Digital mammography. Right breast, MLO projection. 25 y/o patient.
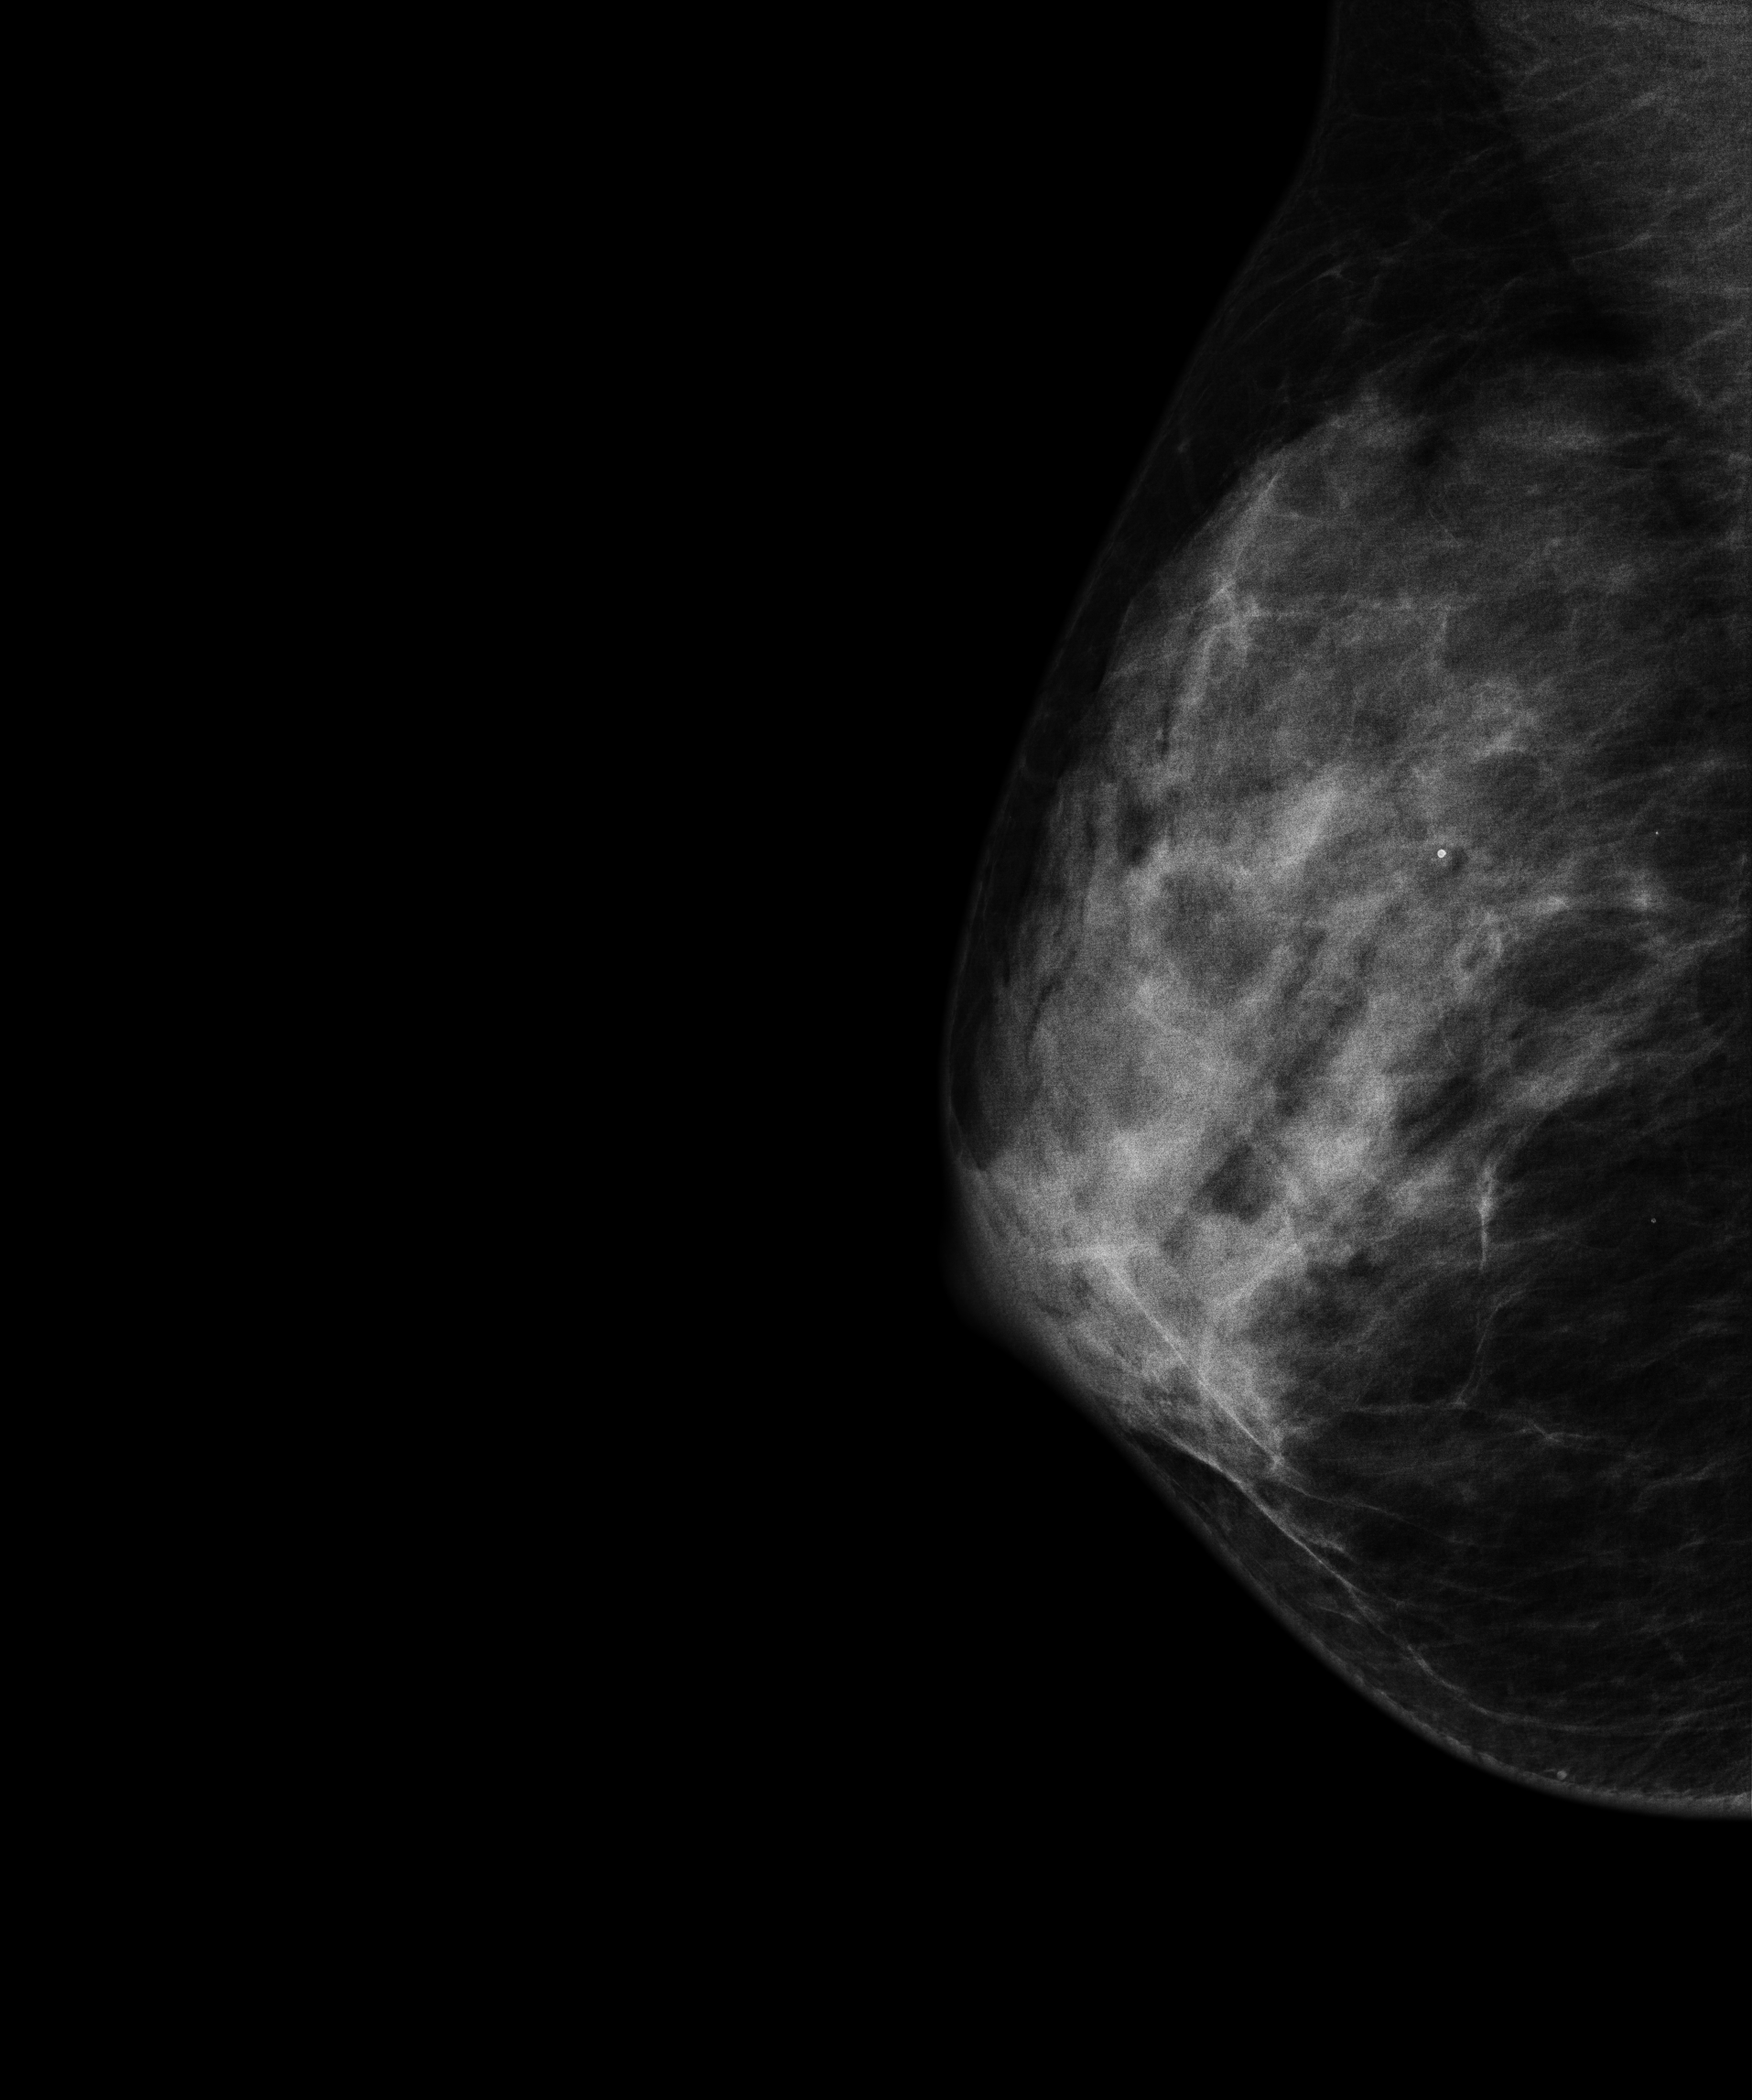
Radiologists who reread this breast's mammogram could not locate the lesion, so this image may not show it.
This breast has calcifications, biopsy-proven benign.